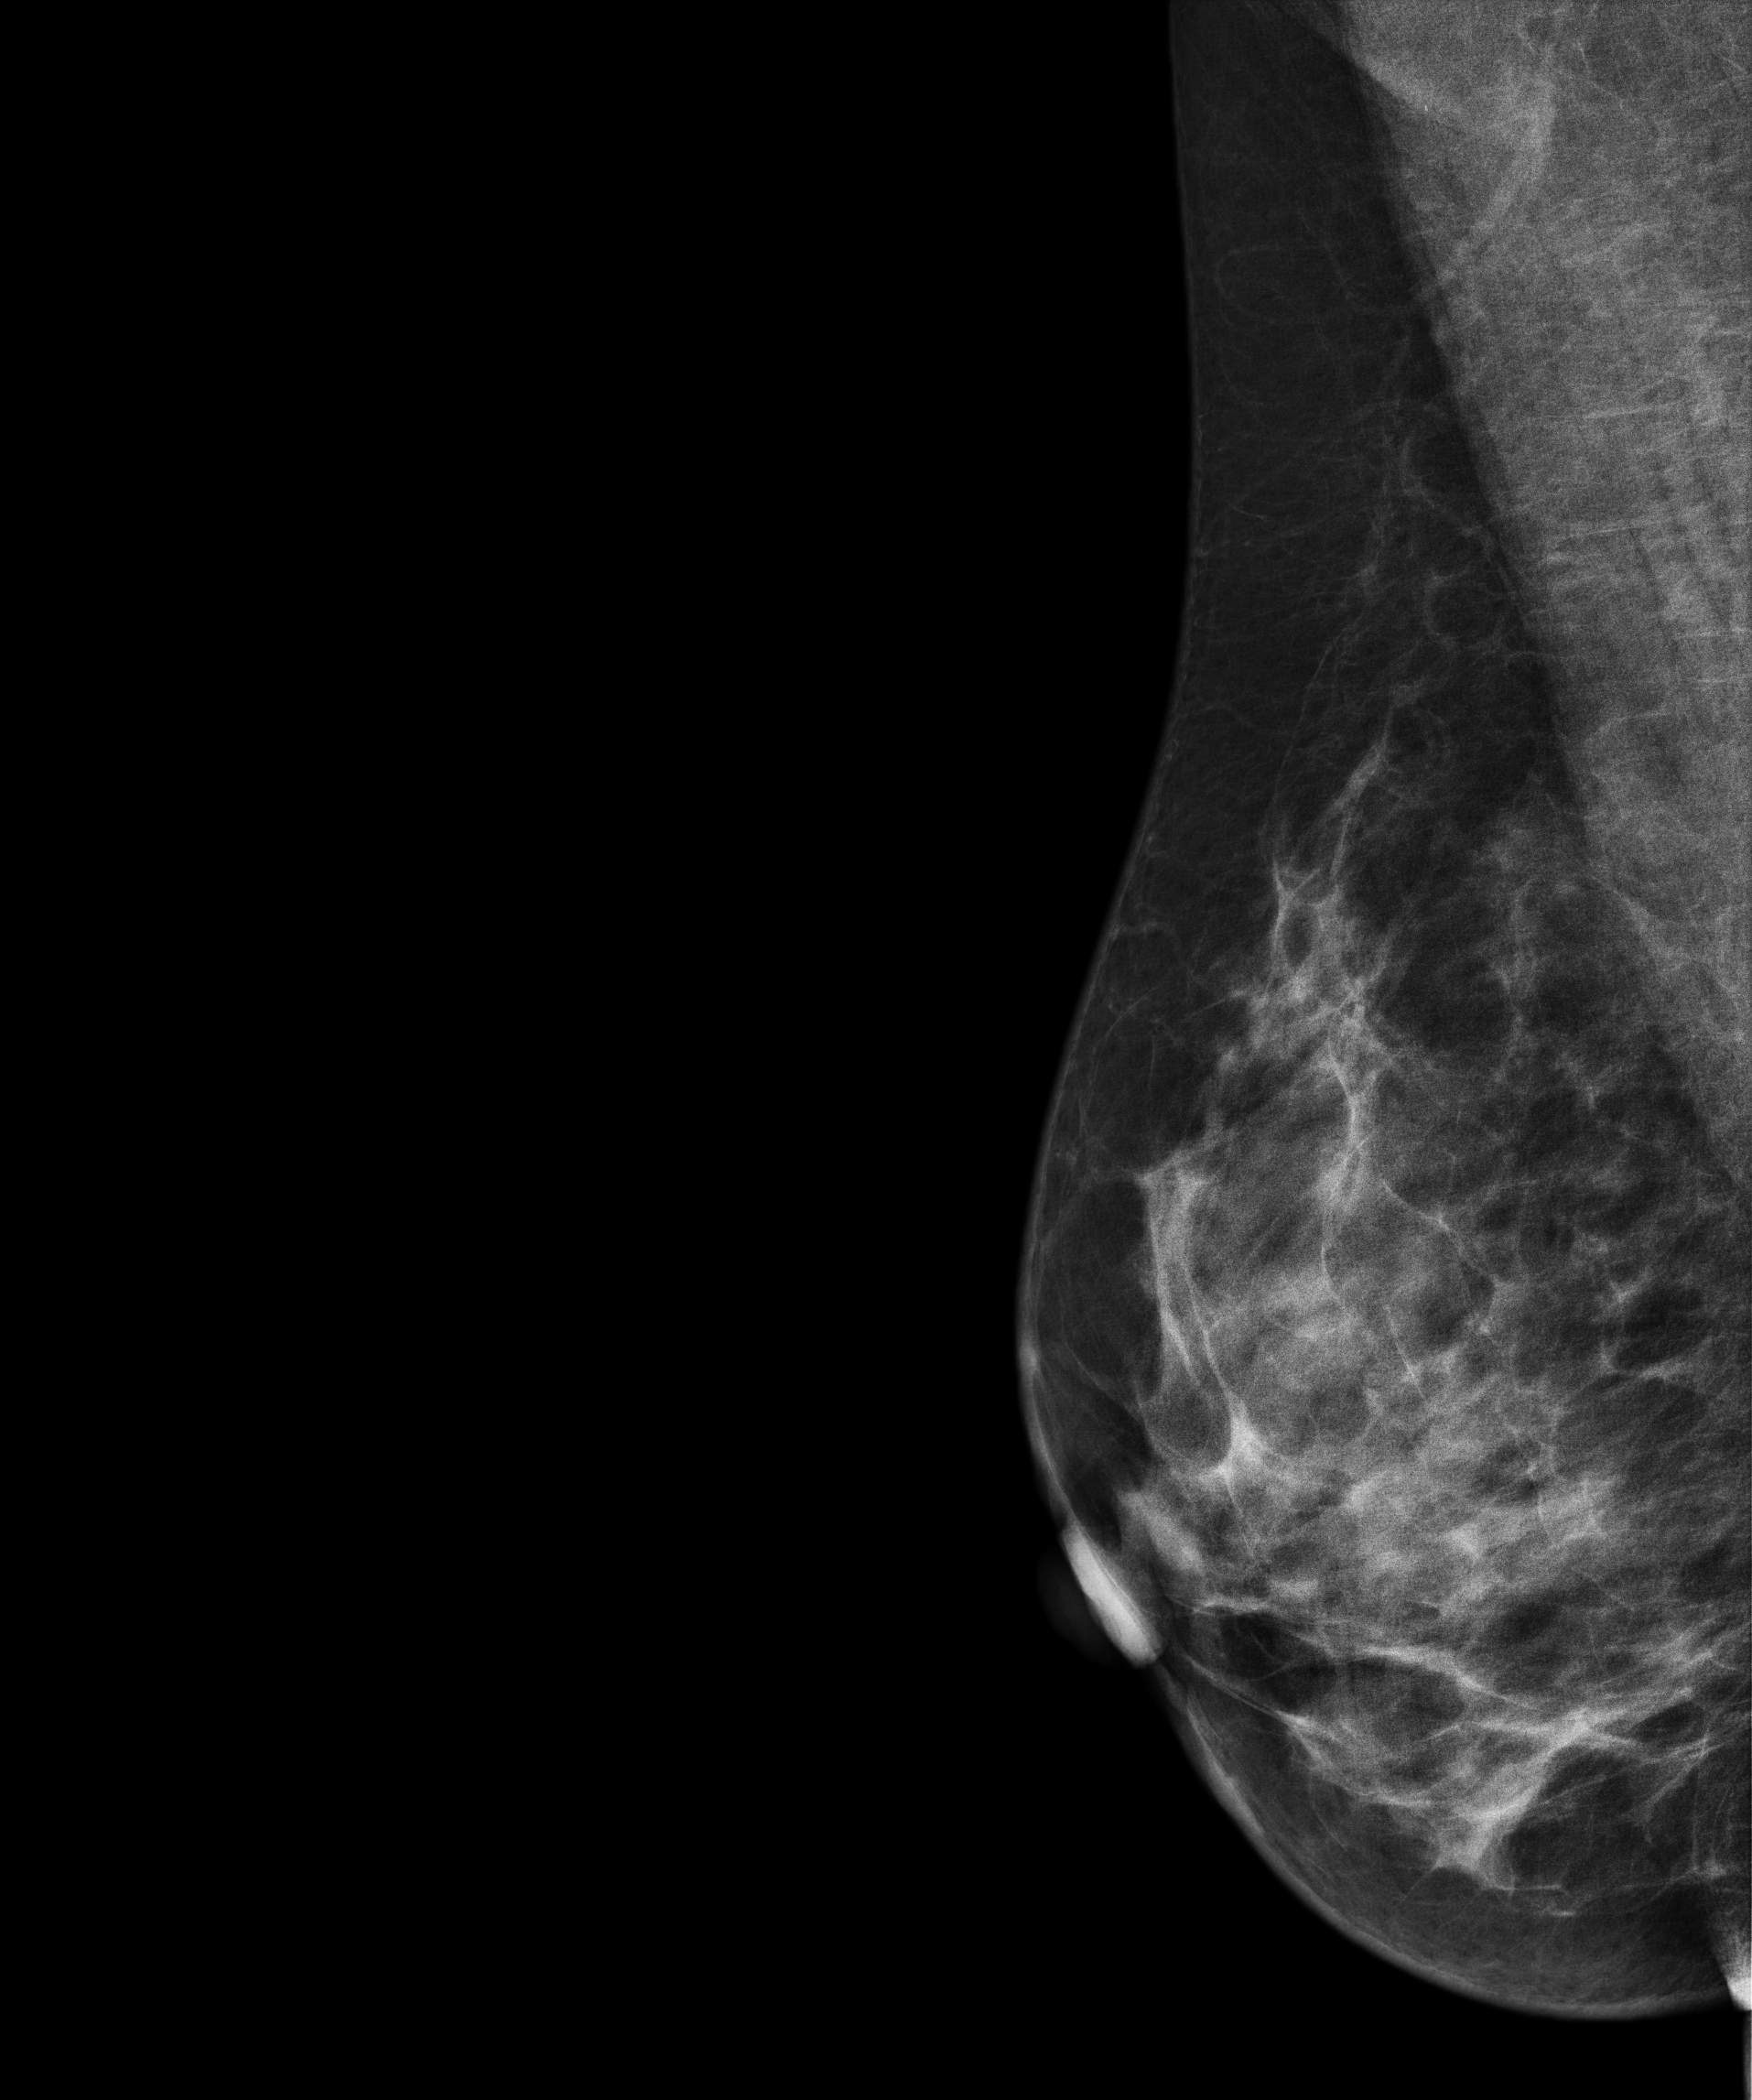
Medio-lateral oblique mammogram of the right breast. Patient age 42.
Contralateral breast — no documented abnormality on this side.